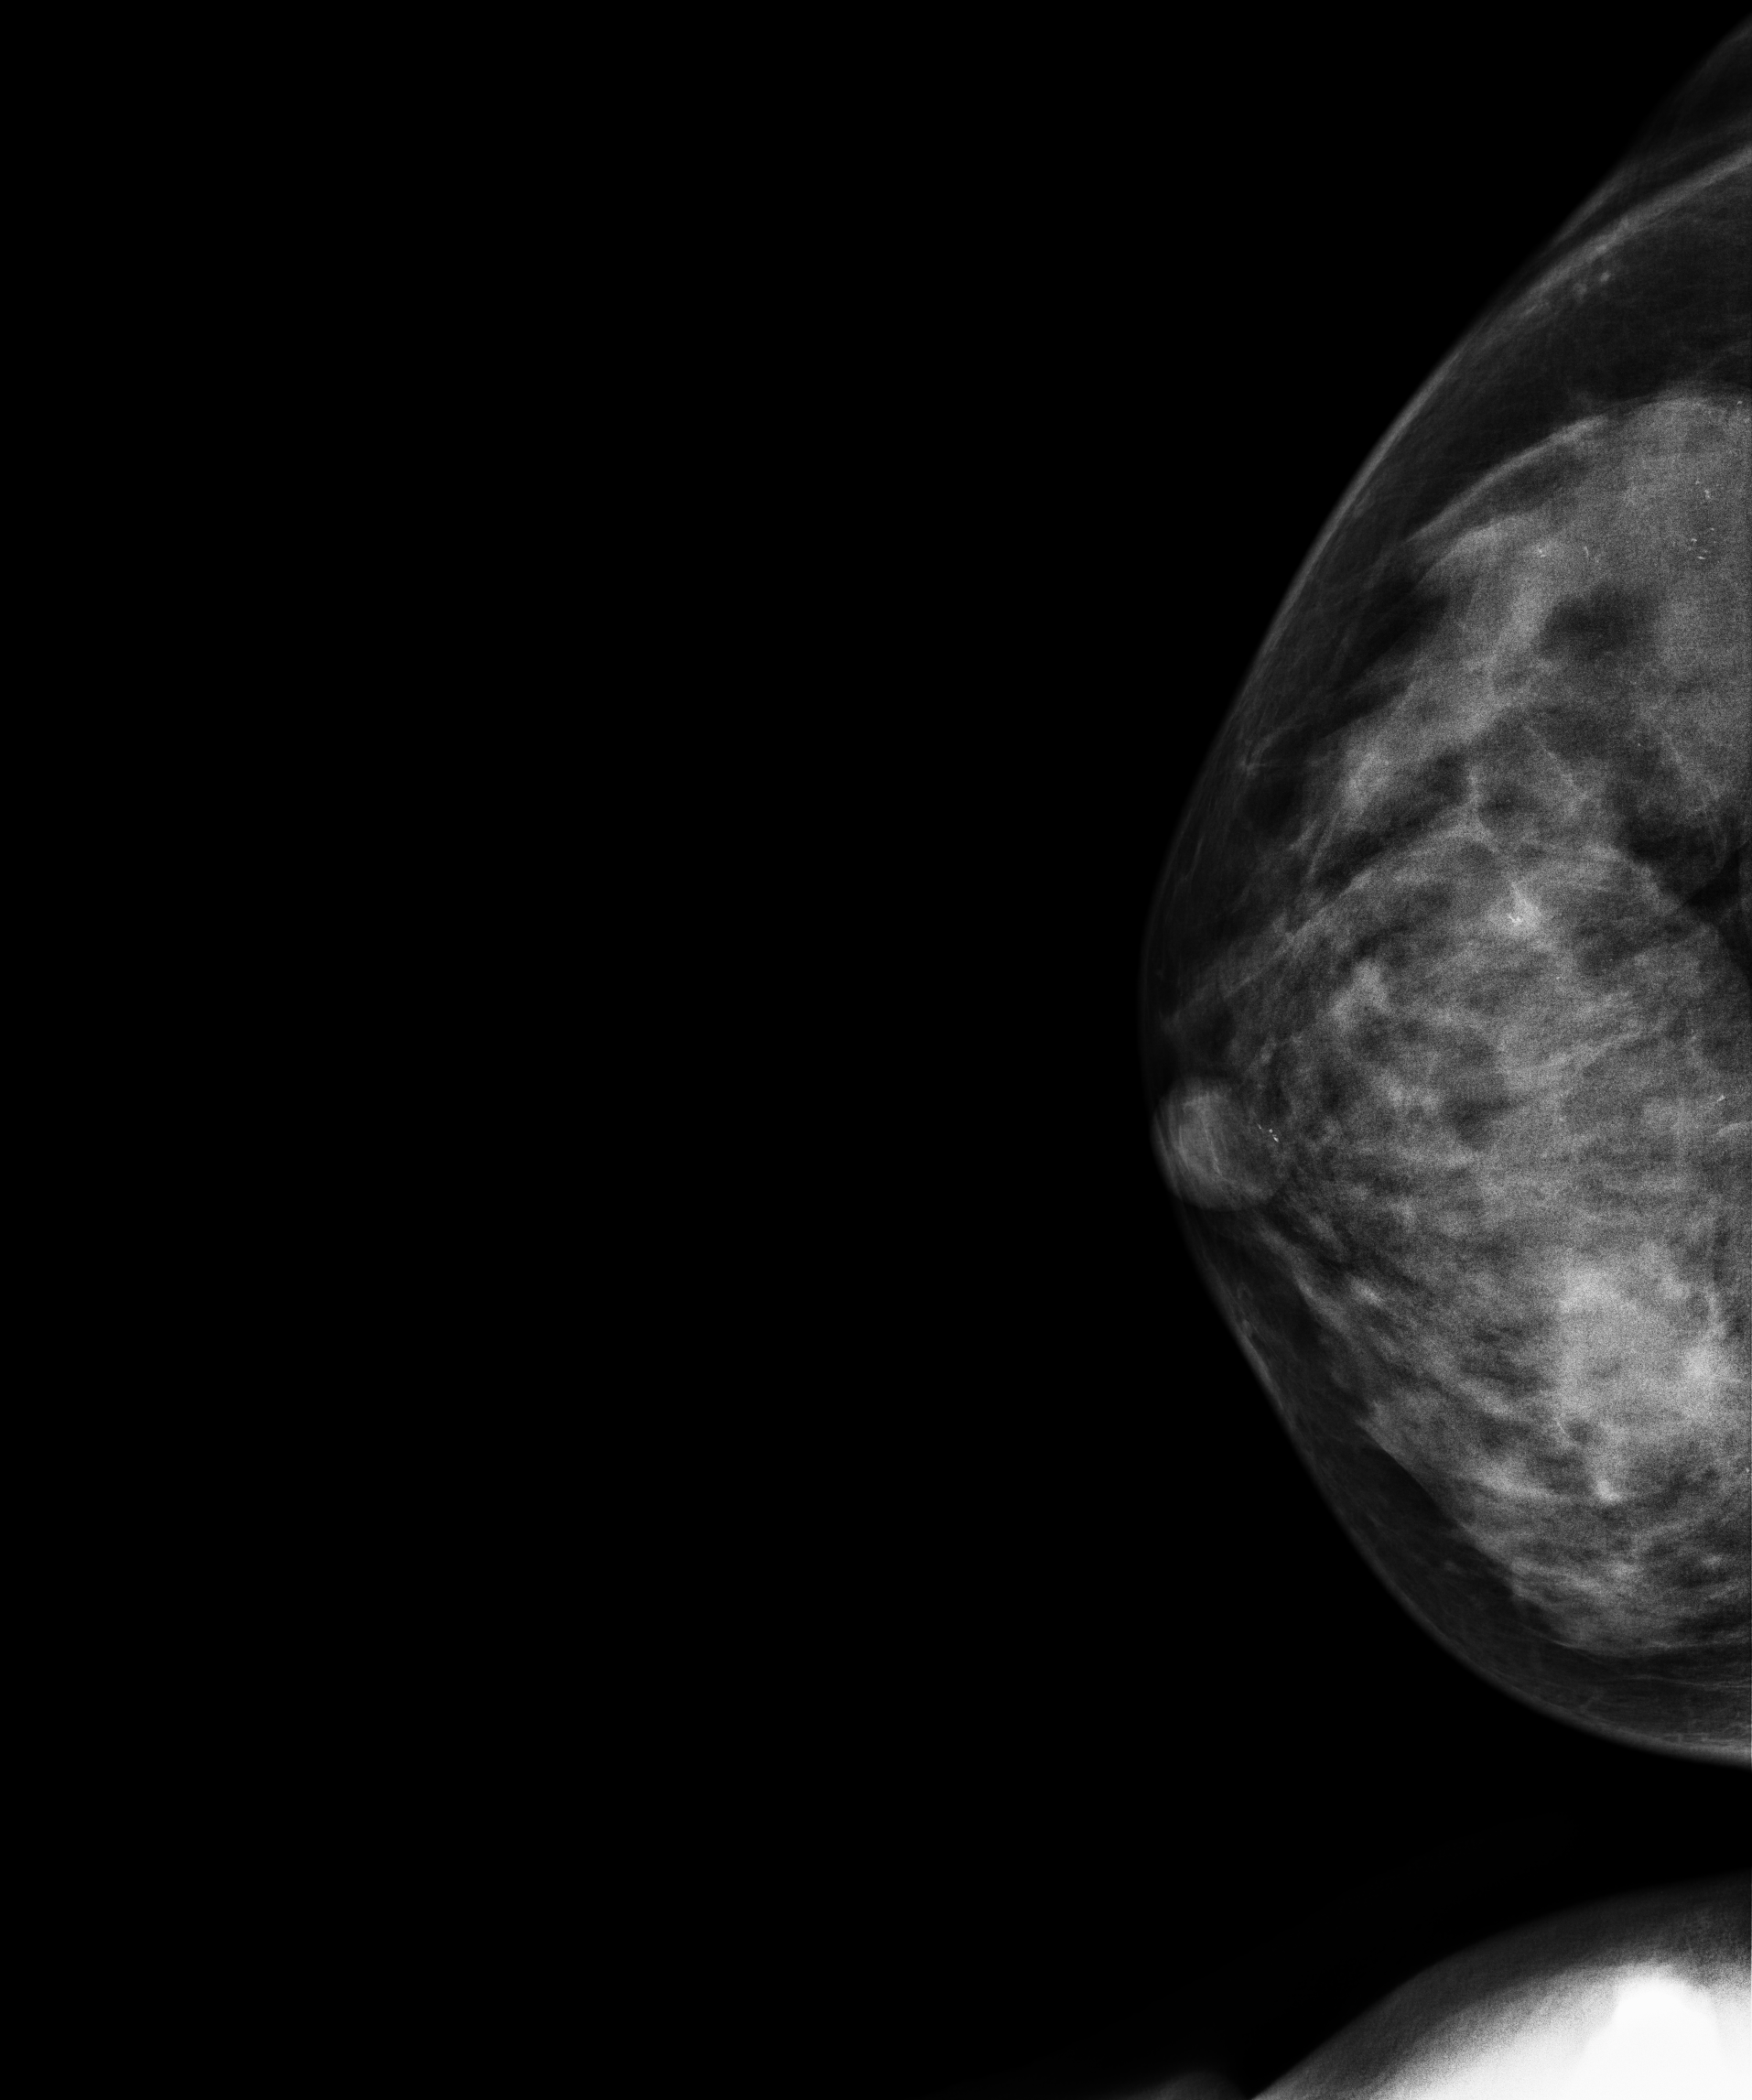
Right-breast mammogram, CC. 43-year-old patient.
This breast has calcifications, biopsy-confirmed malignant.